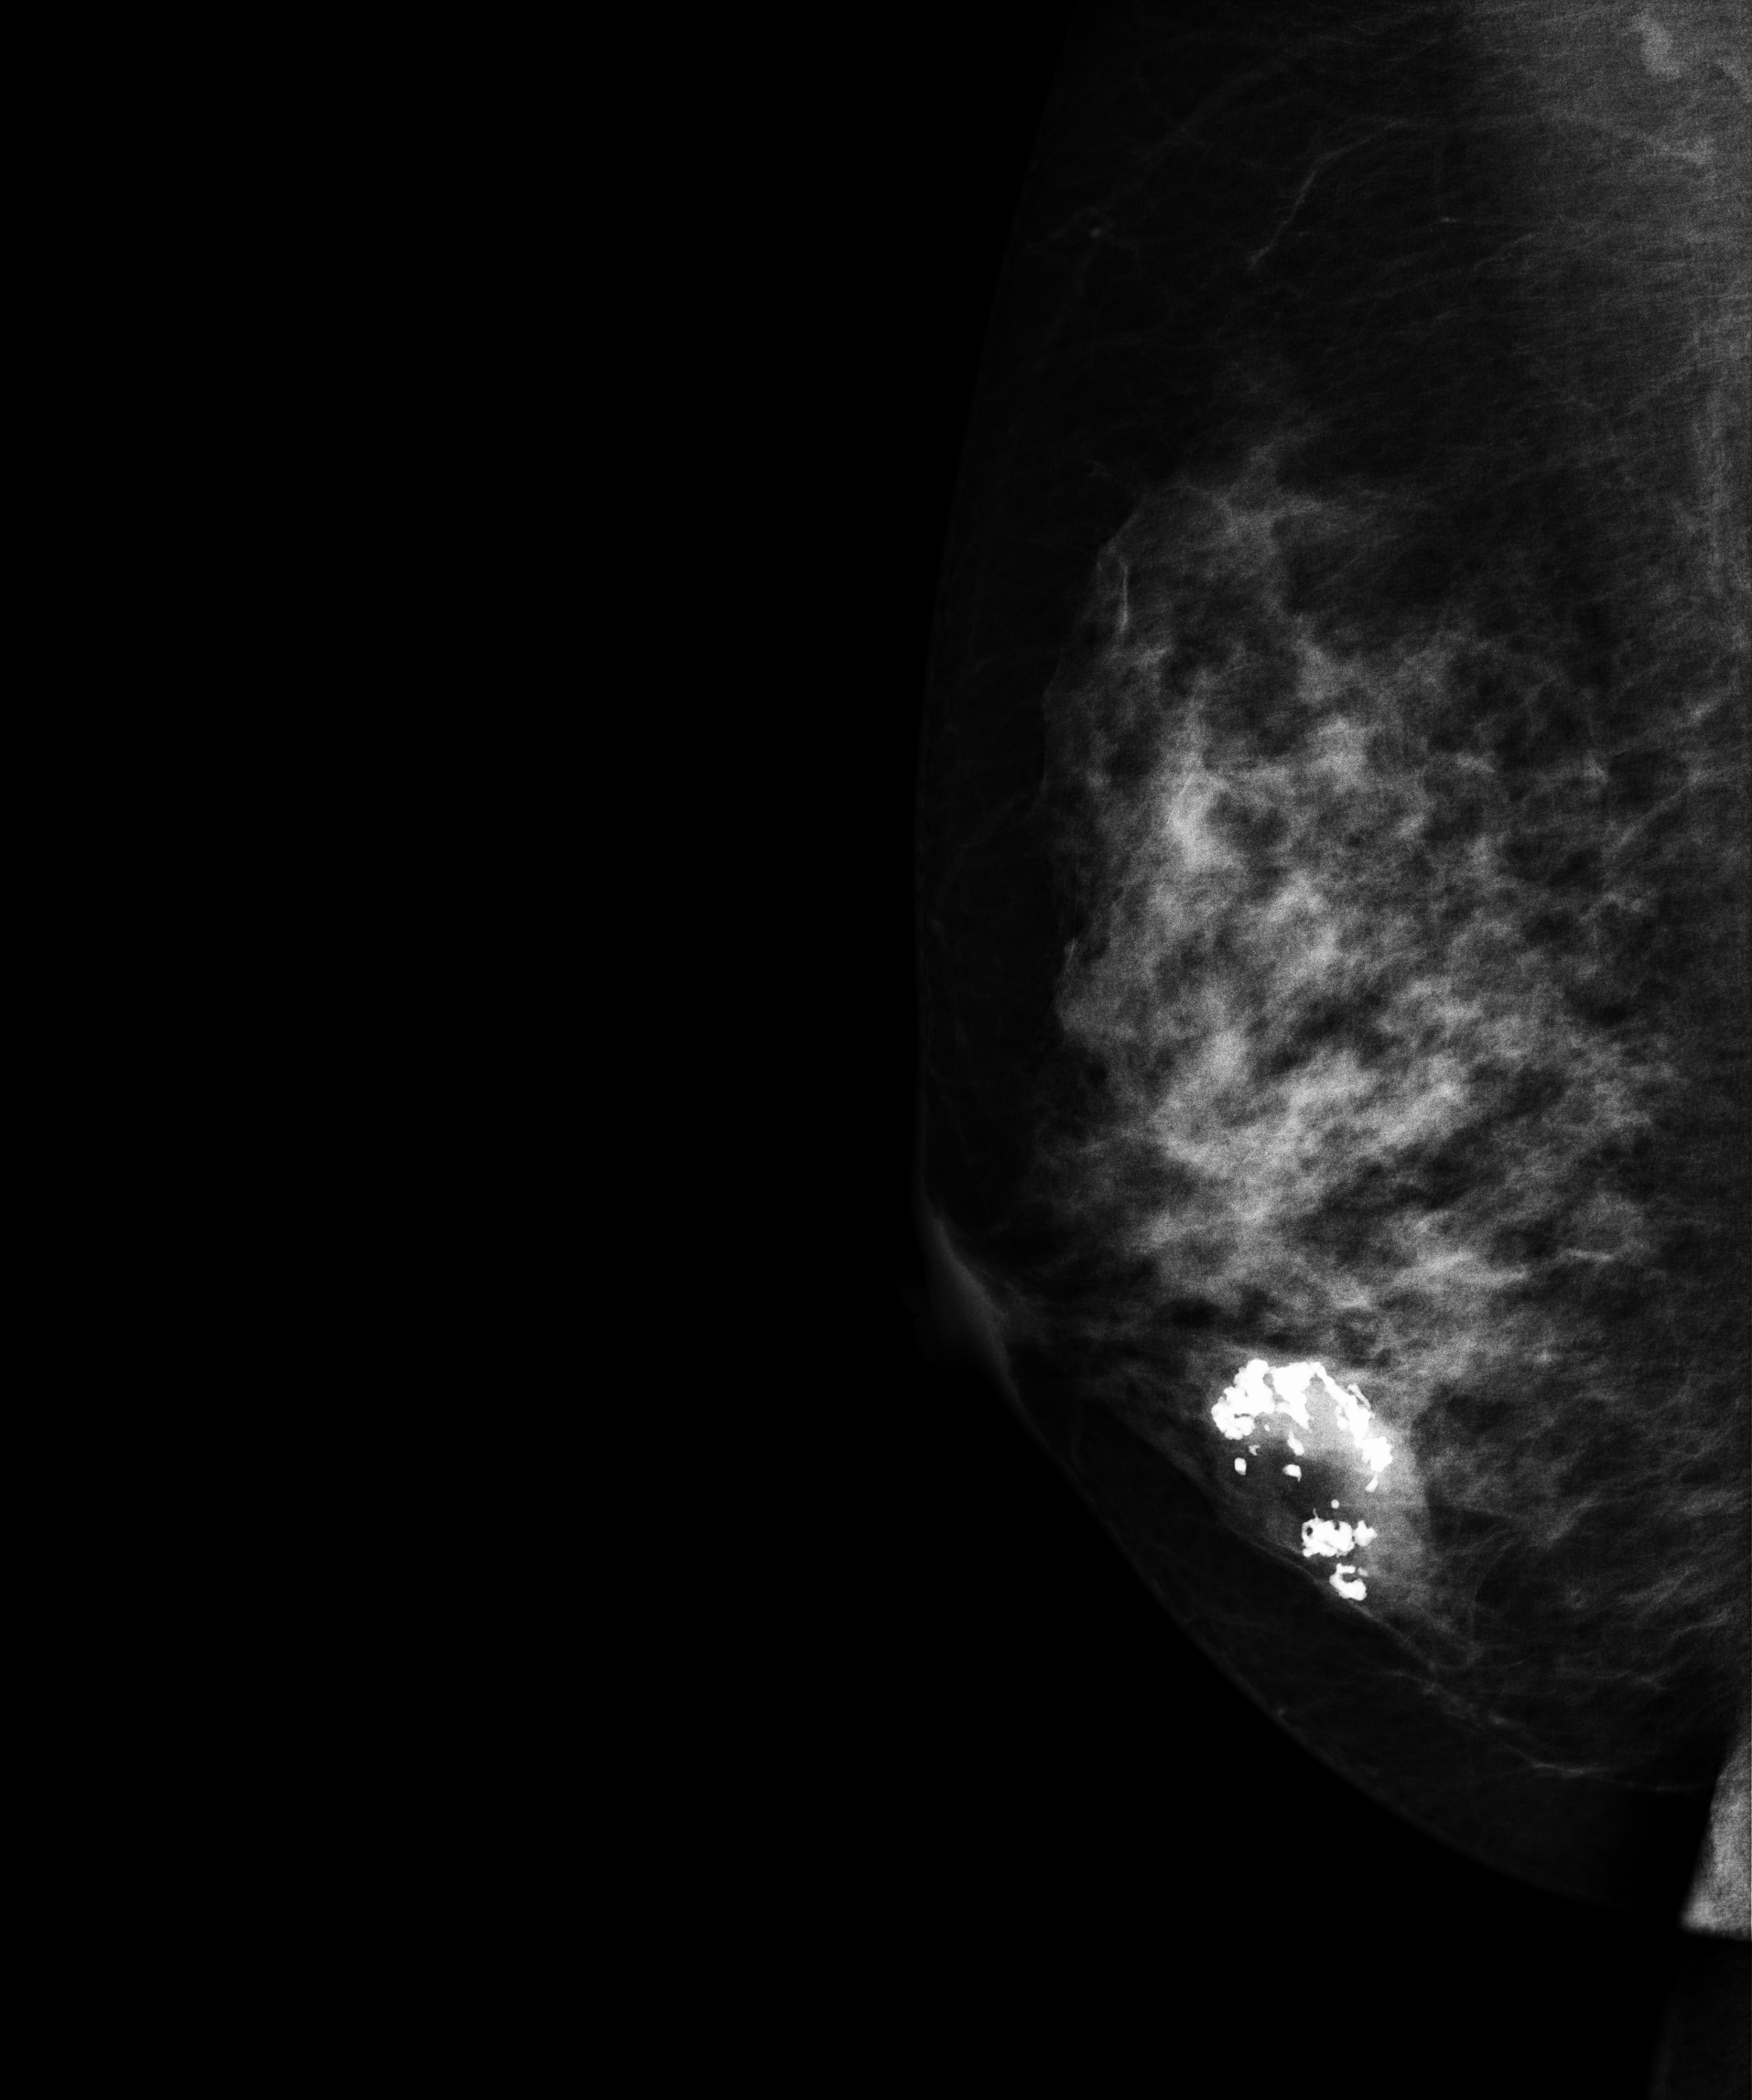
Right-breast mammogram, MLO. Patient age 58.
This breast has a mass and calcifications, biopsy-proven benign.